Mammogram, left breast, MLO view. 53-year-old patient.
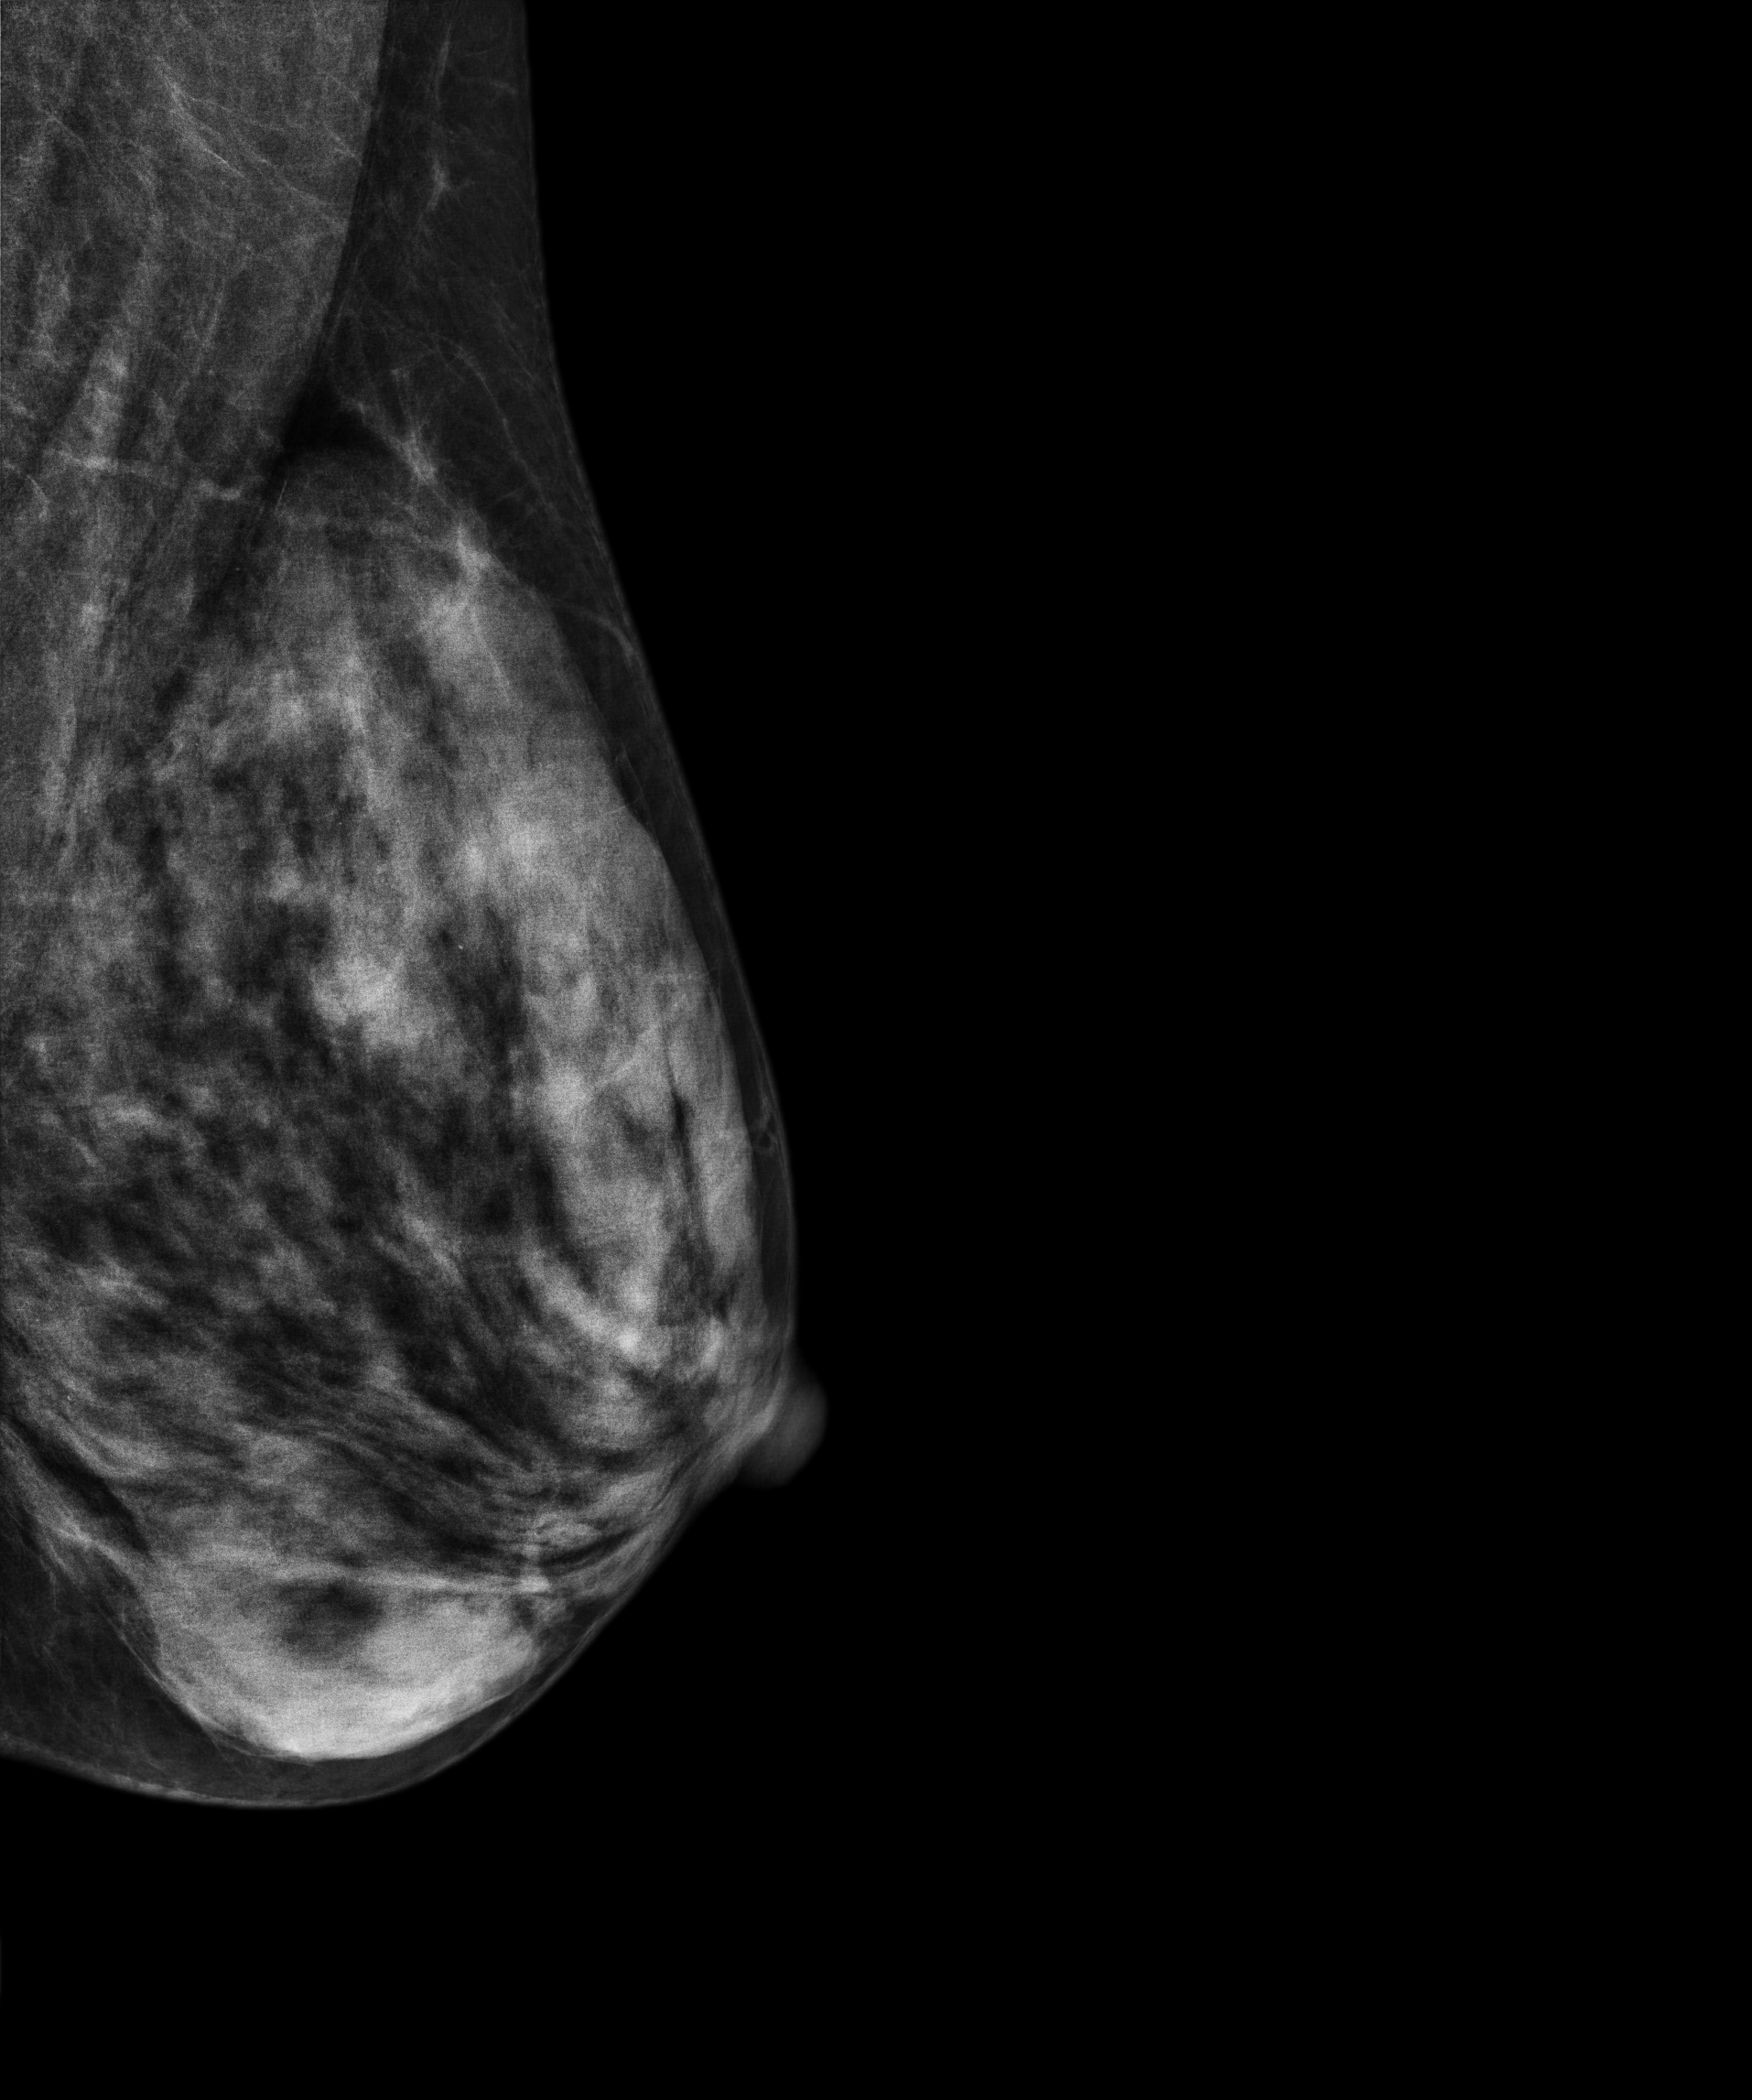
Contralateral breast — no documented abnormality on this side.